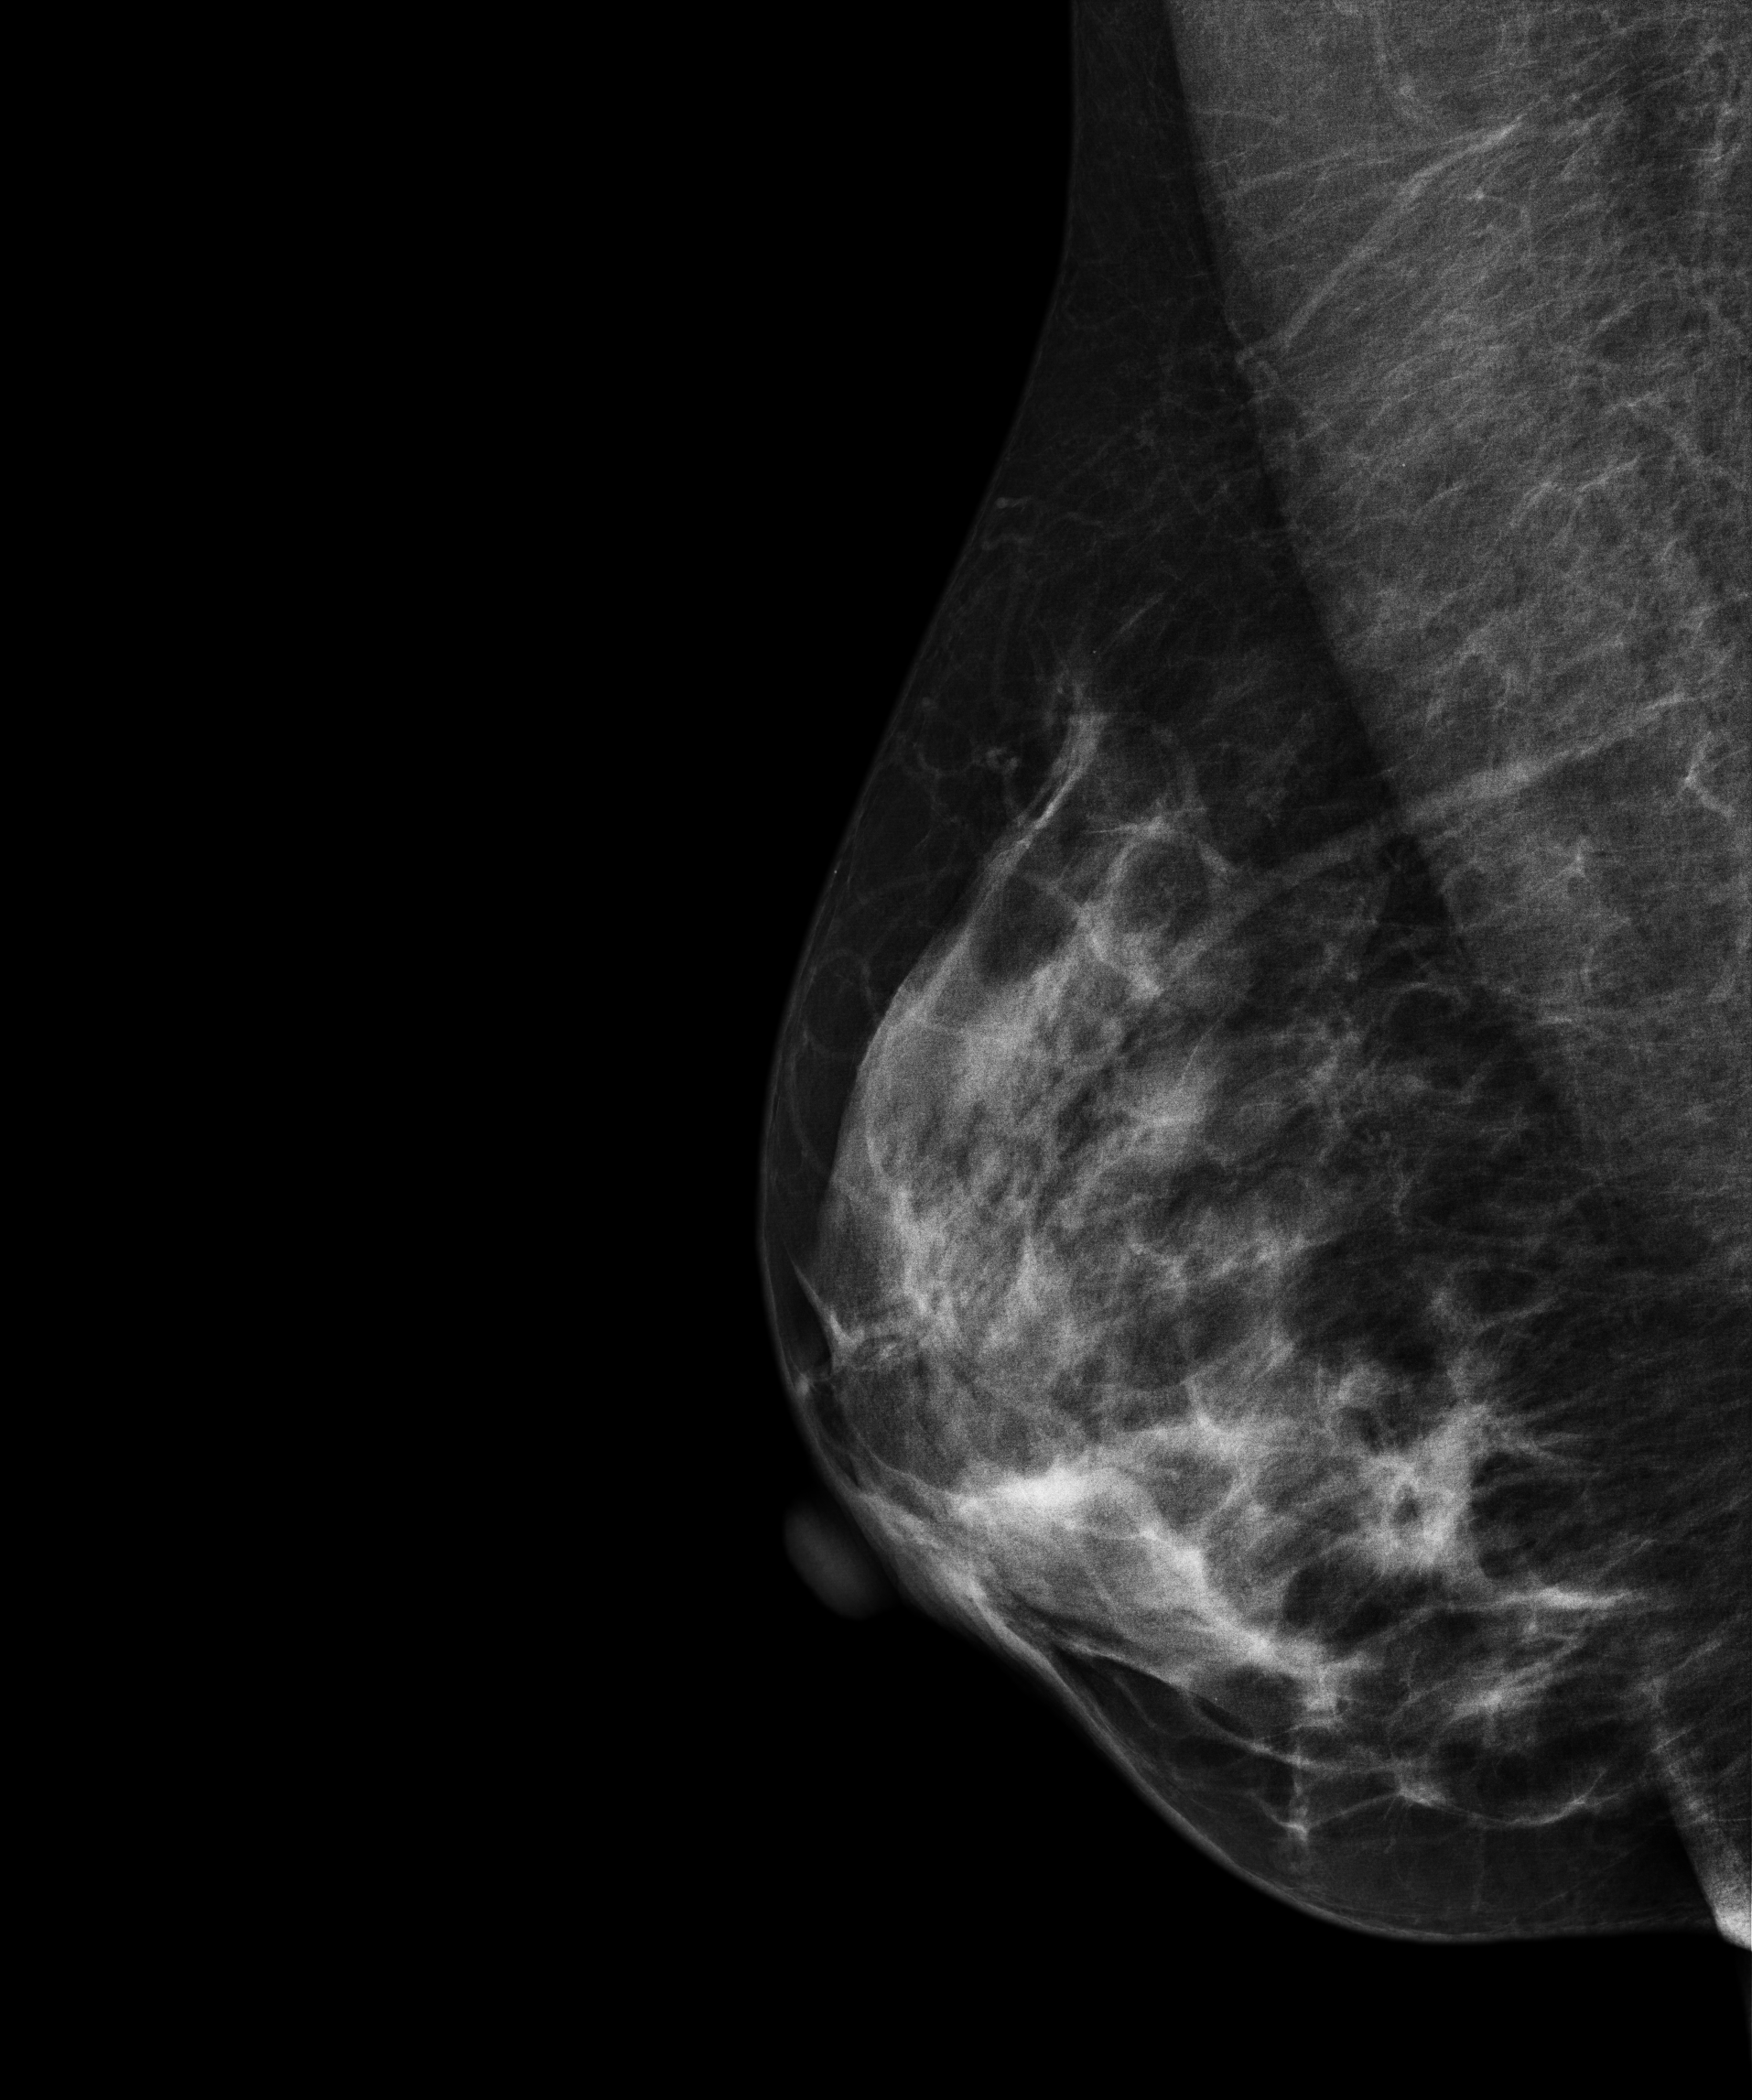
Right-breast mammogram, MLO. 46-year-old patient.
This breast has a mass, biopsy-proven malignant. Molecular subtype: luminal B.